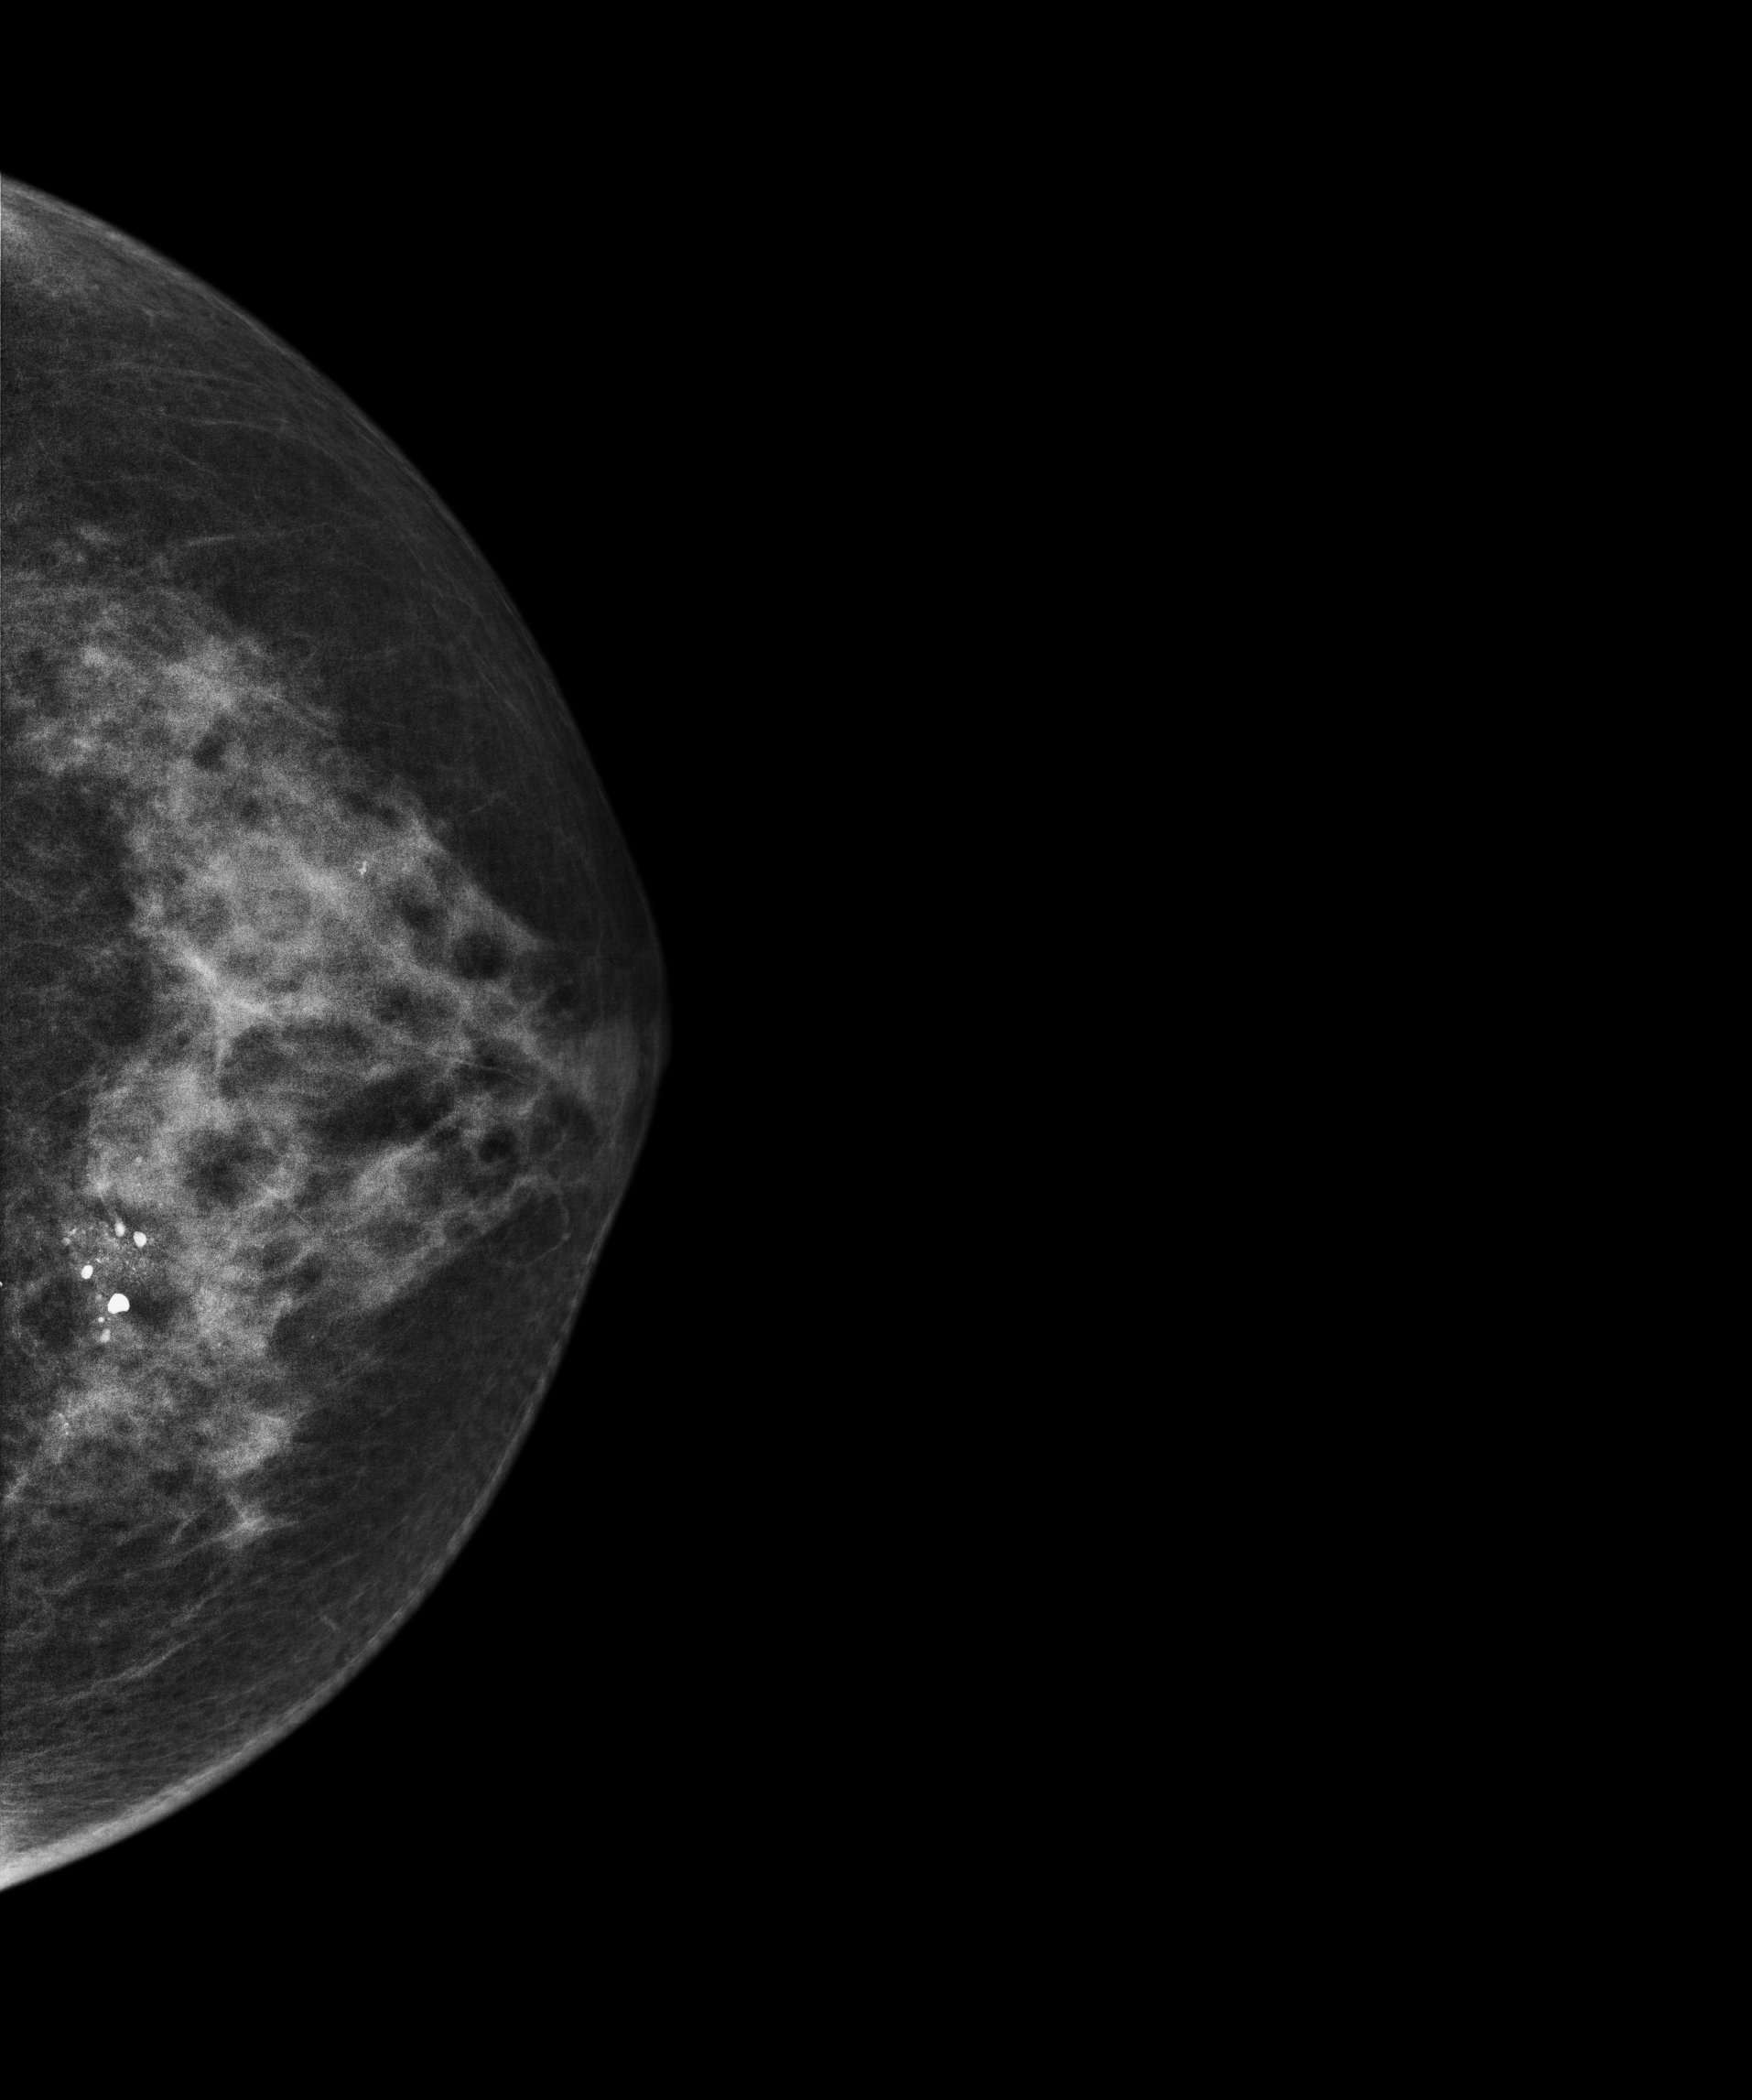
Mammogram, left breast, cranio-caudal view. Patient age 39.
This breast has calcifications, biopsy-proven benign.